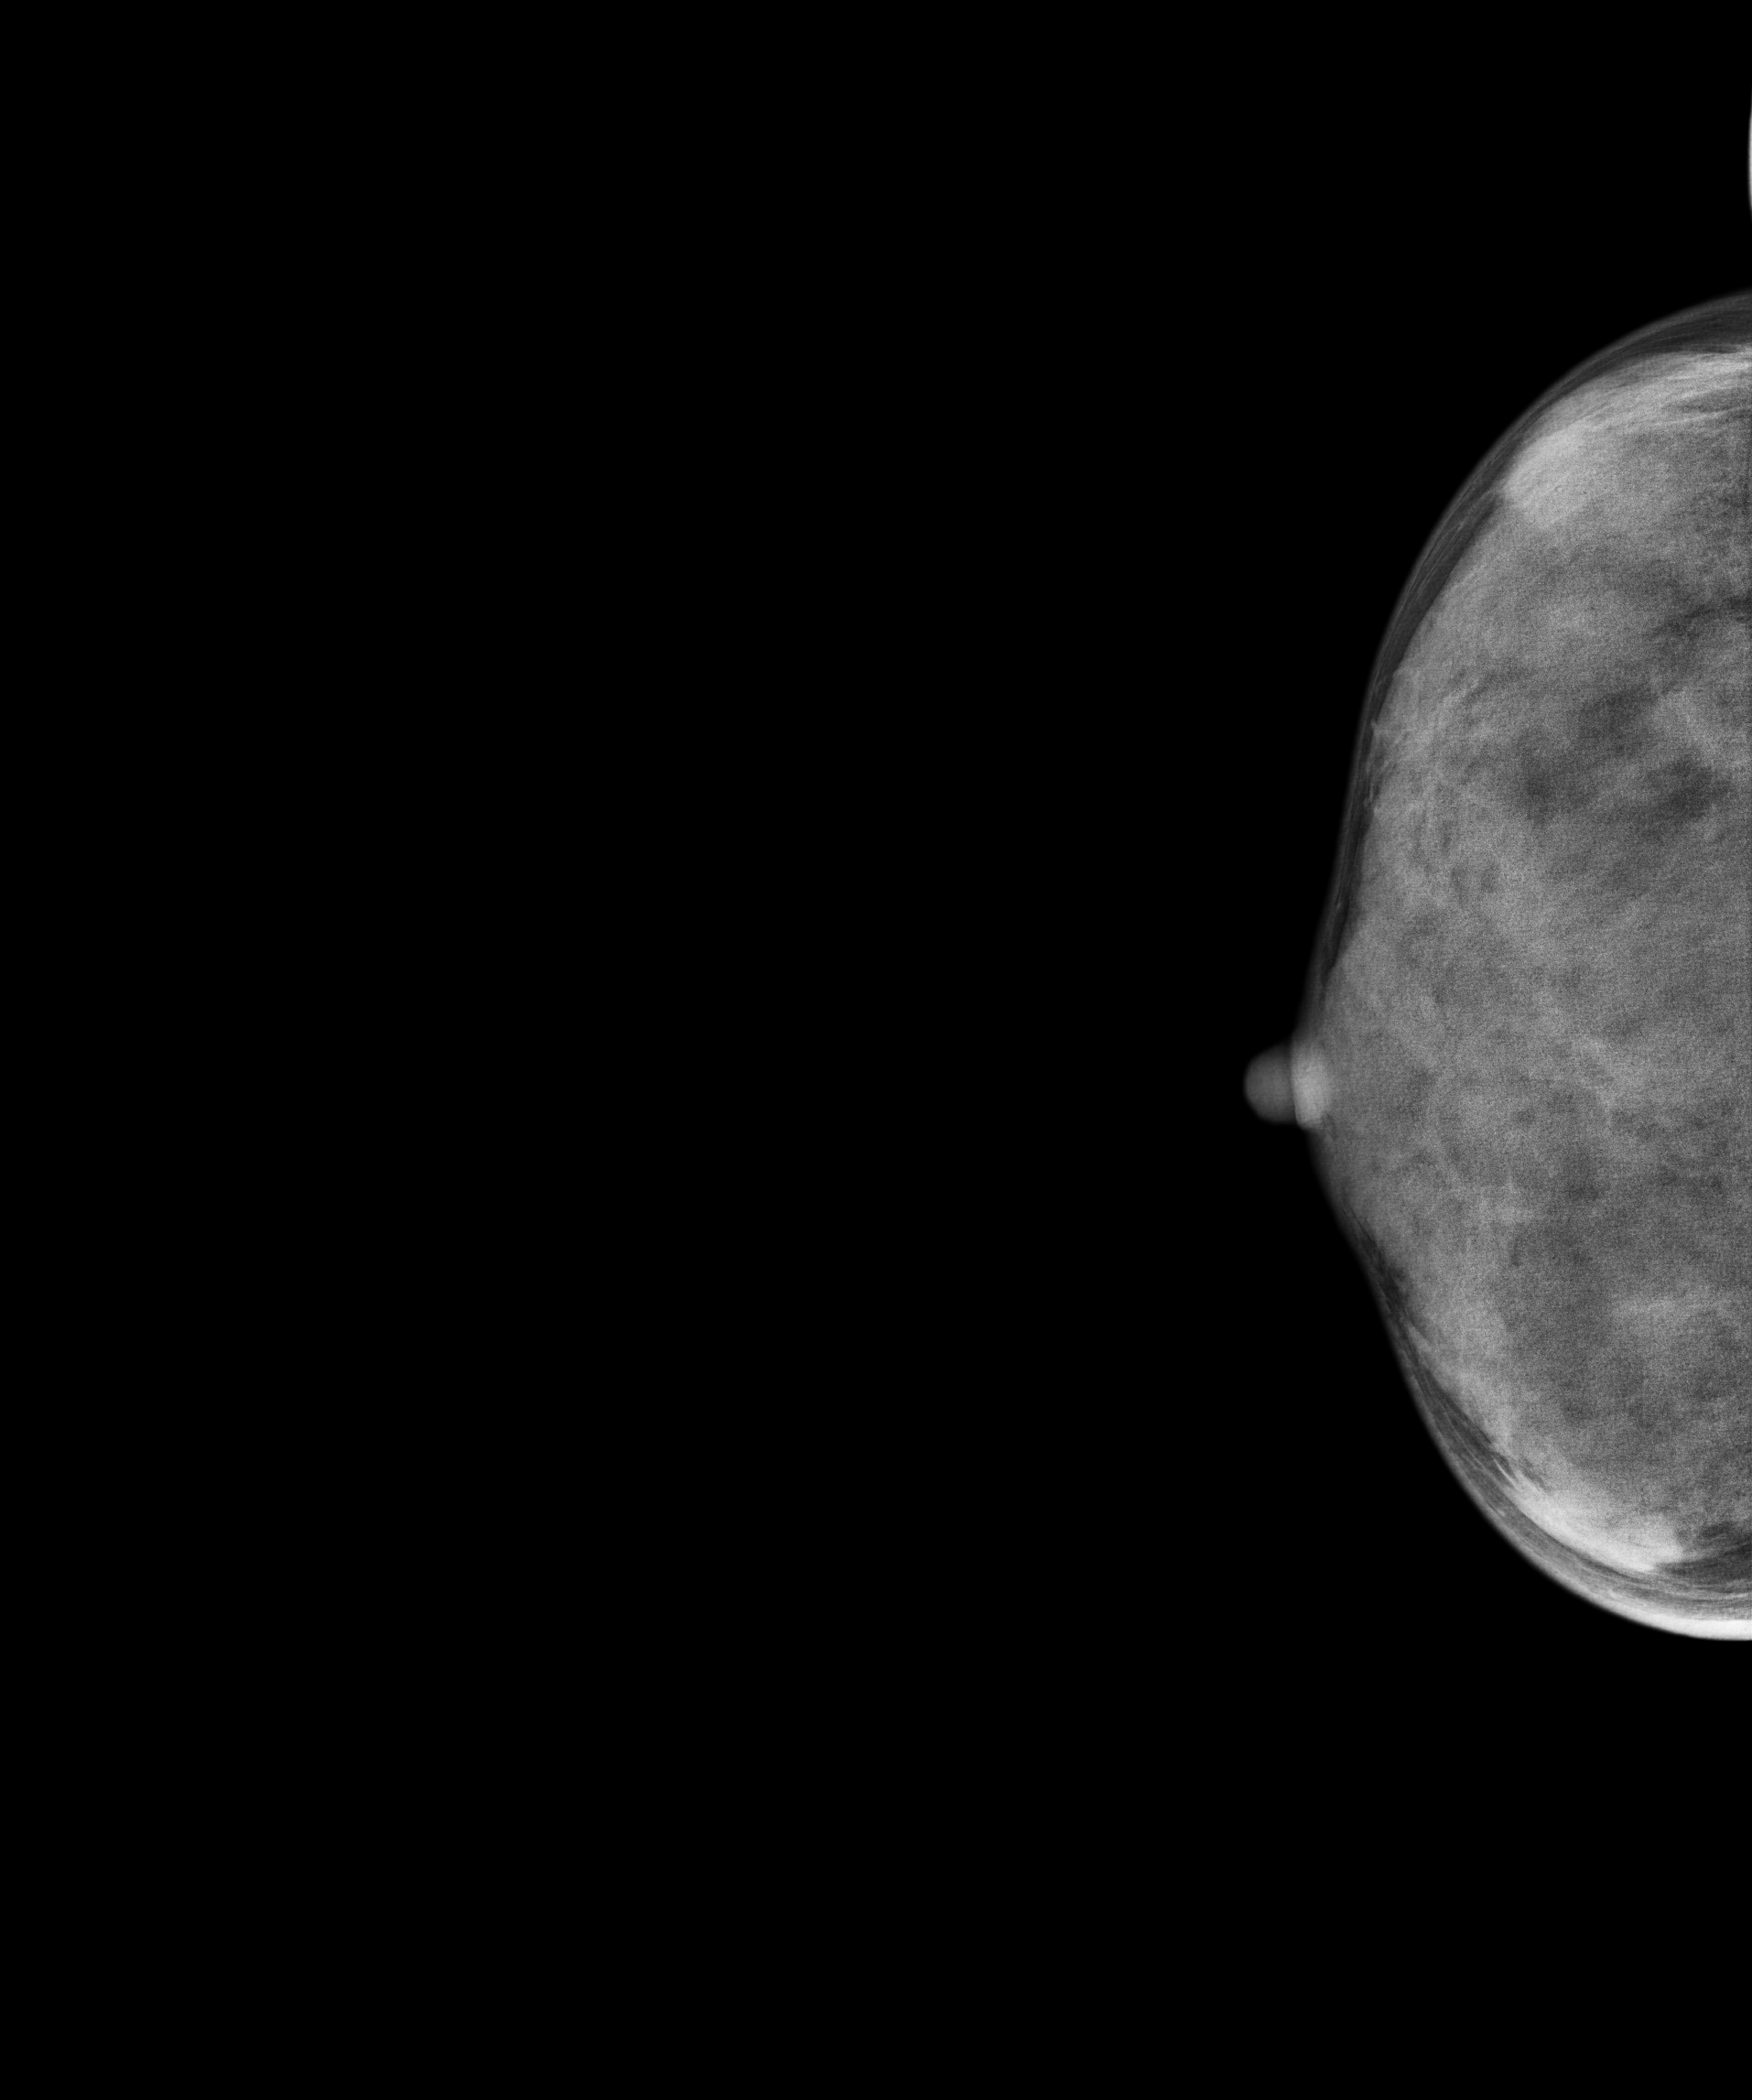
Mammogram, right breast, cranio-caudal view. 28 y/o patient.
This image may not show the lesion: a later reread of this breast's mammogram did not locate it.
This breast has a mass, pathology-confirmed malignant. Molecular subtype: triple-negative.